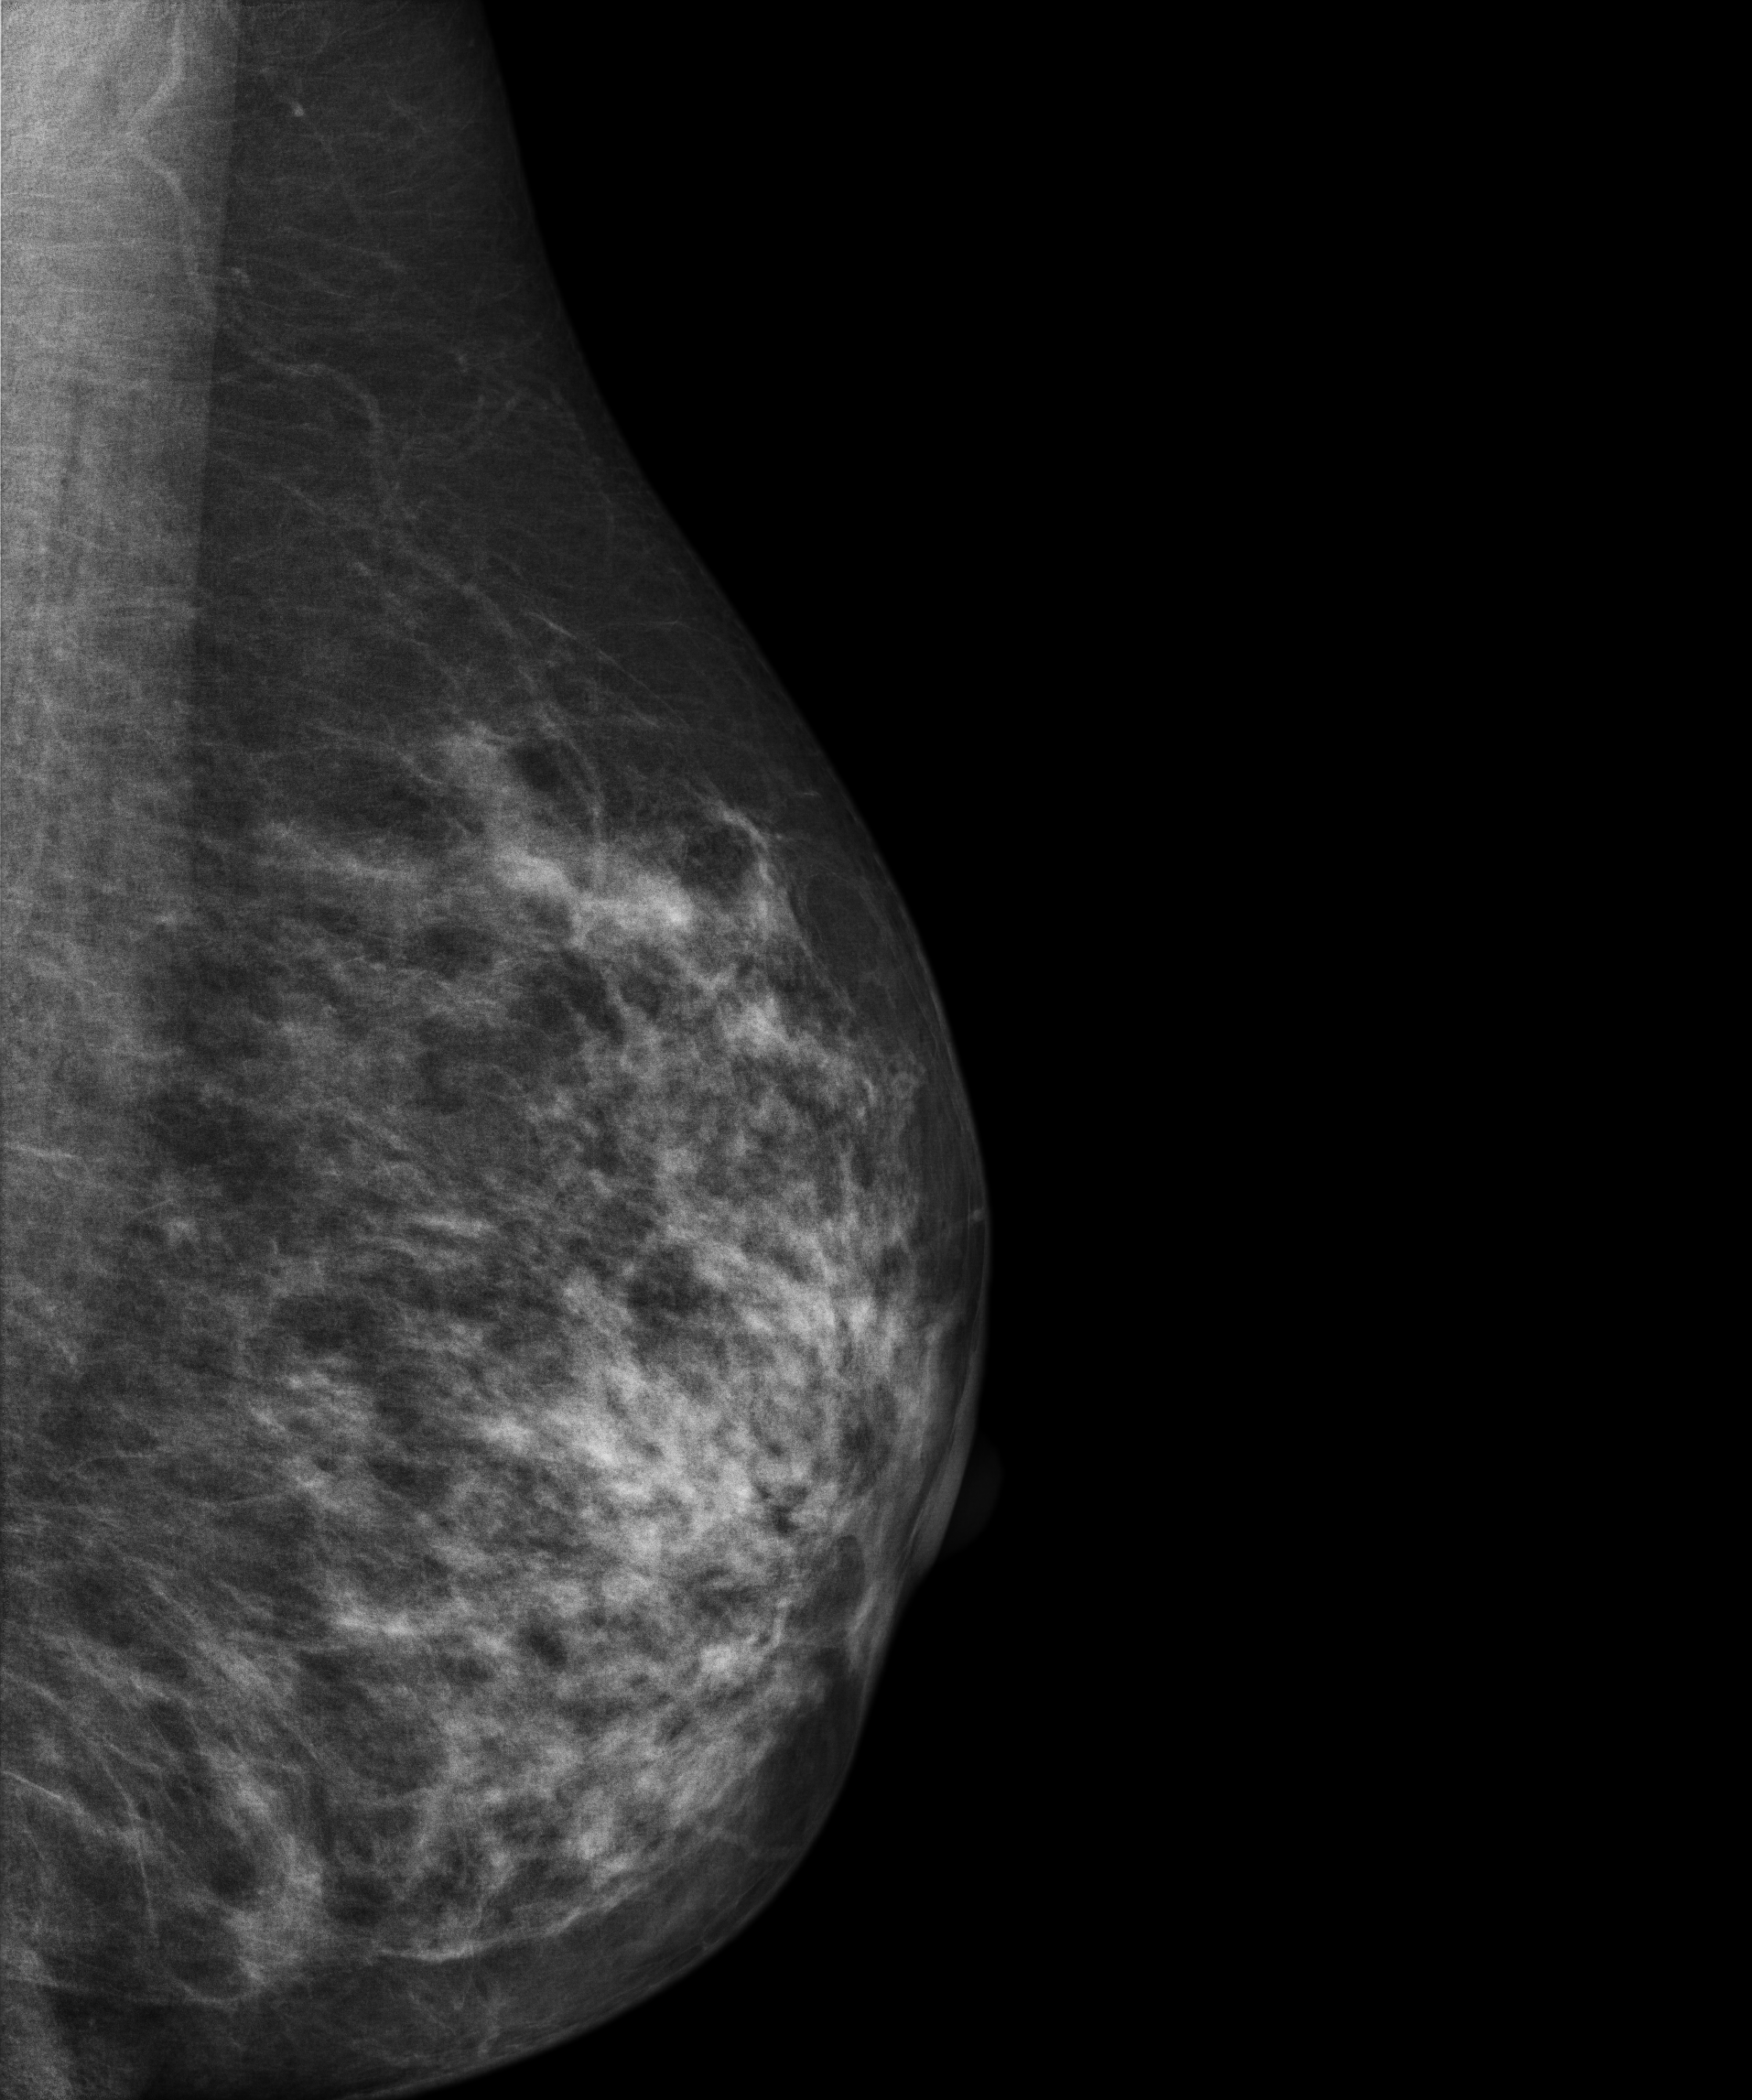
Mammogram, left breast, medio-lateral oblique view. Patient age 43.
Contralateral breast — no documented abnormality on this side.